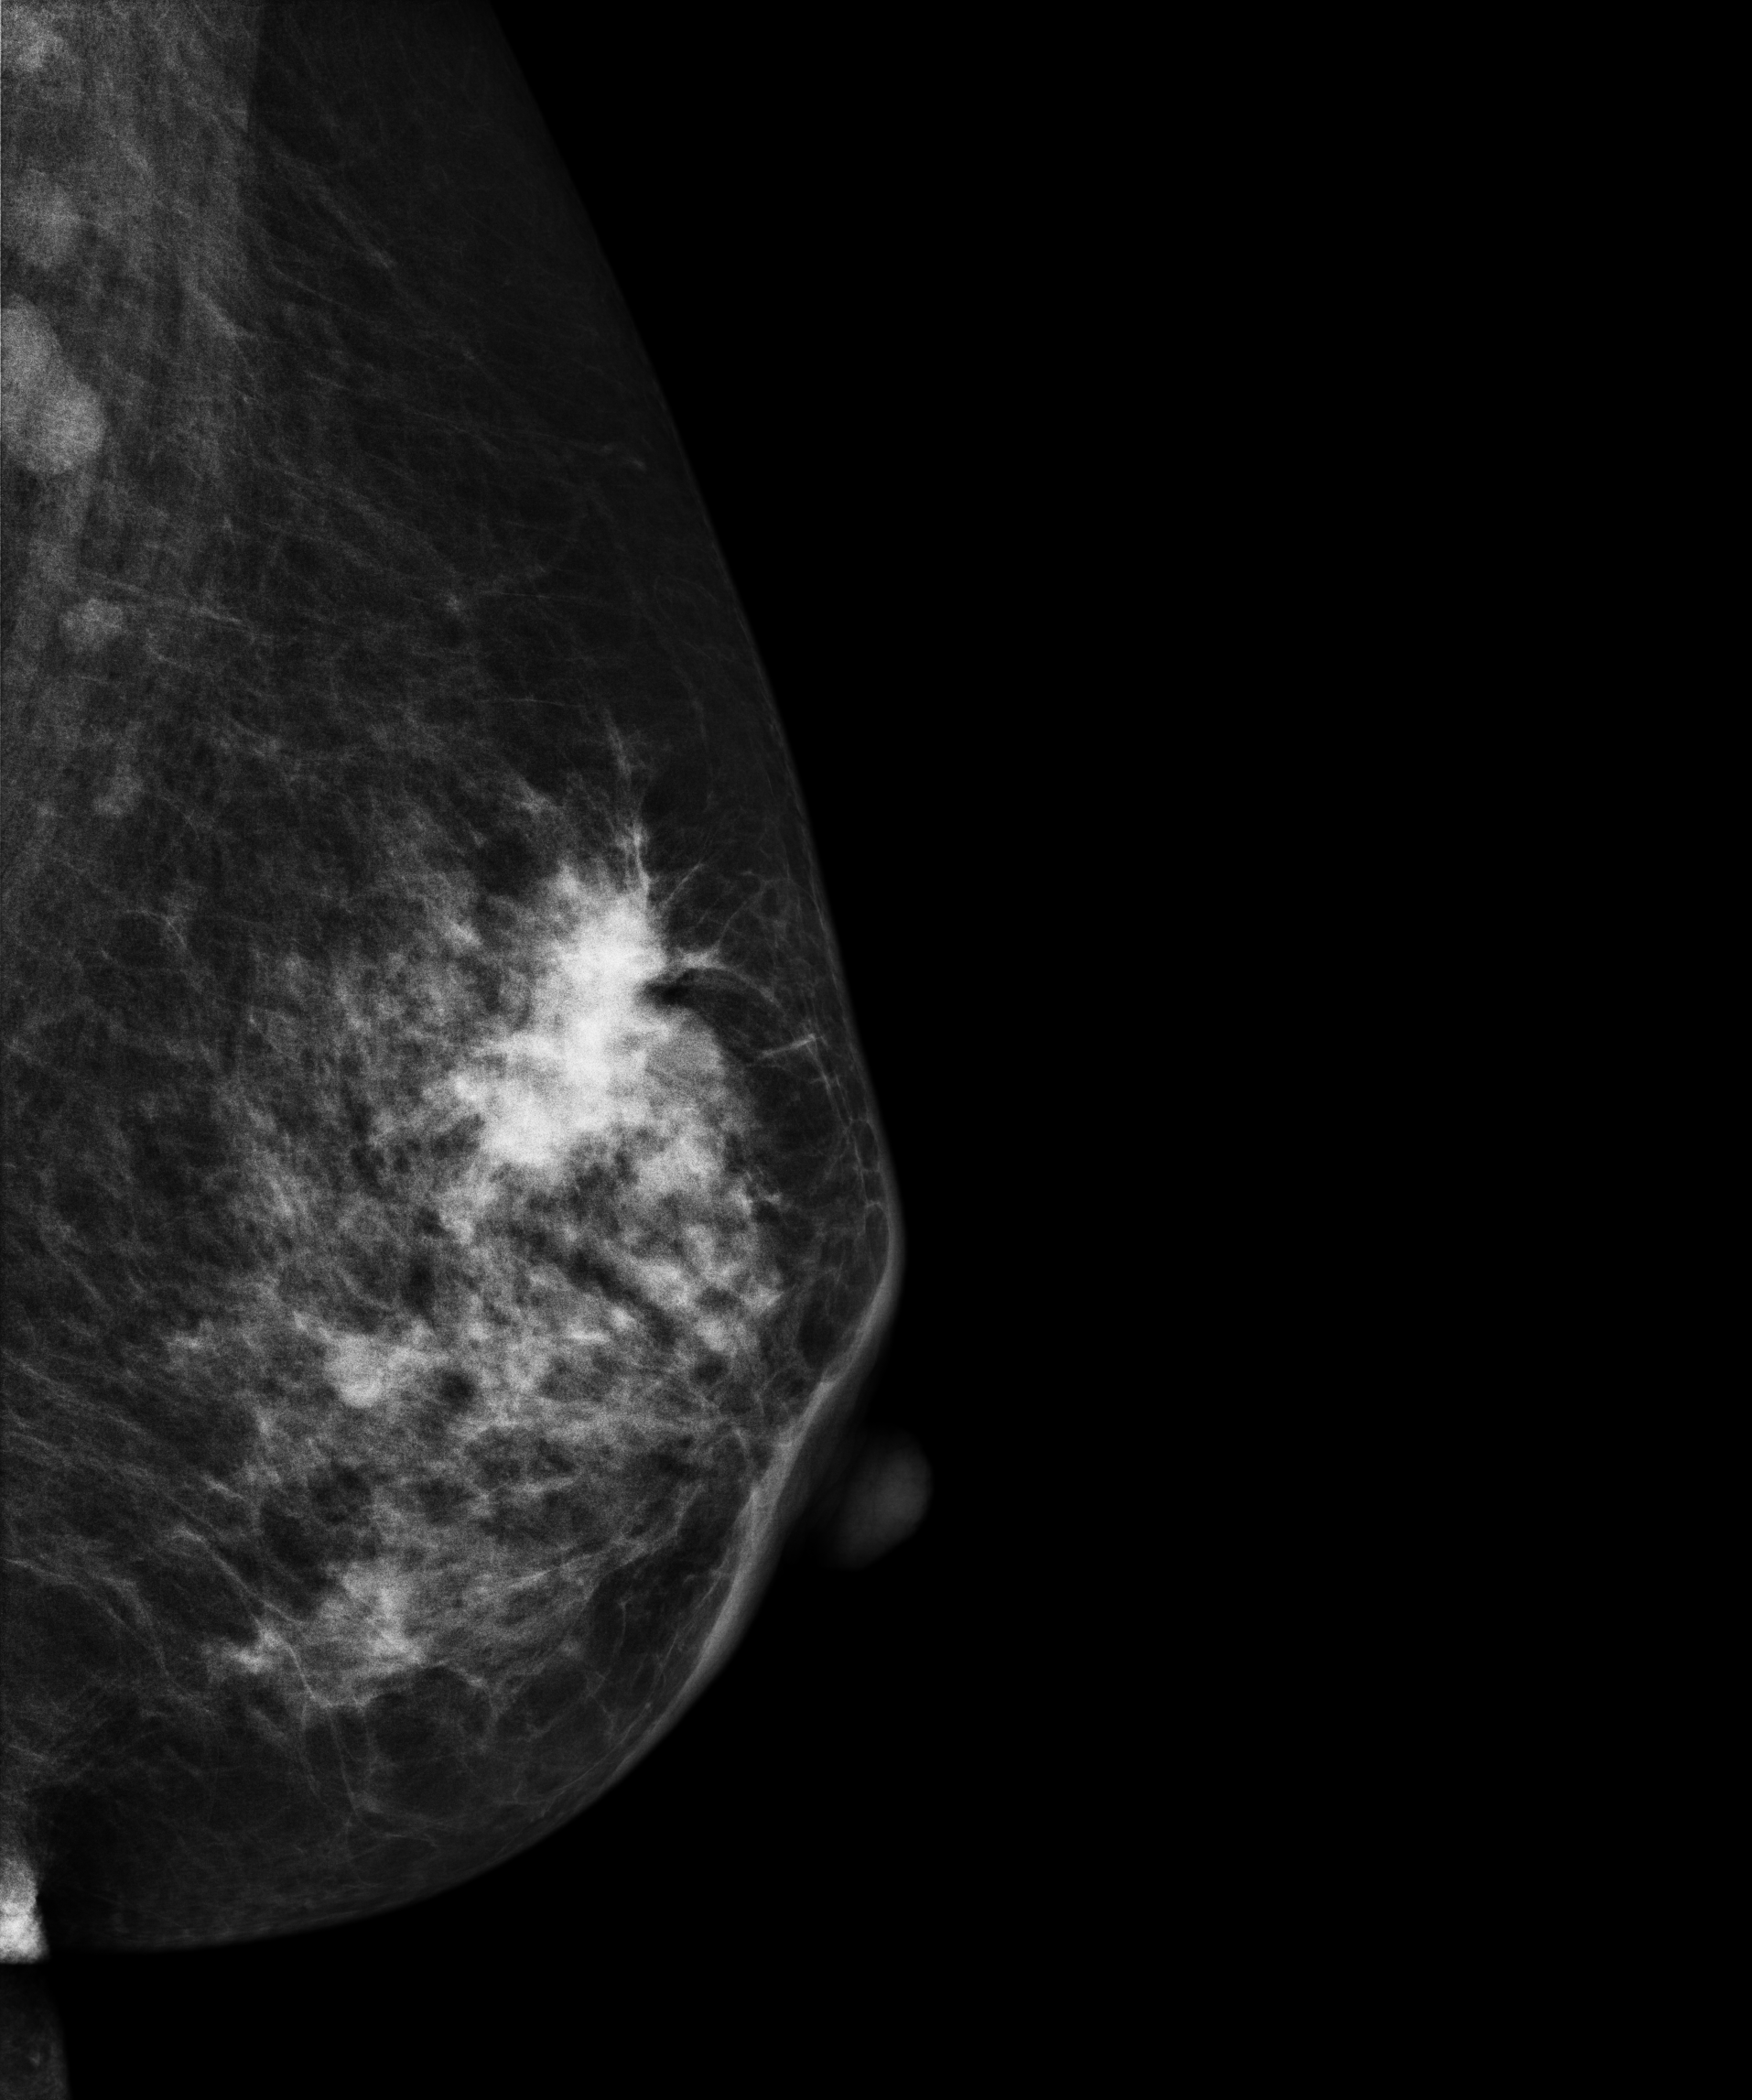
Digital mammography. Left breast, MLO projection. 61 y/o patient.
This breast has a mass, biopsy-confirmed malignant. Molecular subtype: luminal A.